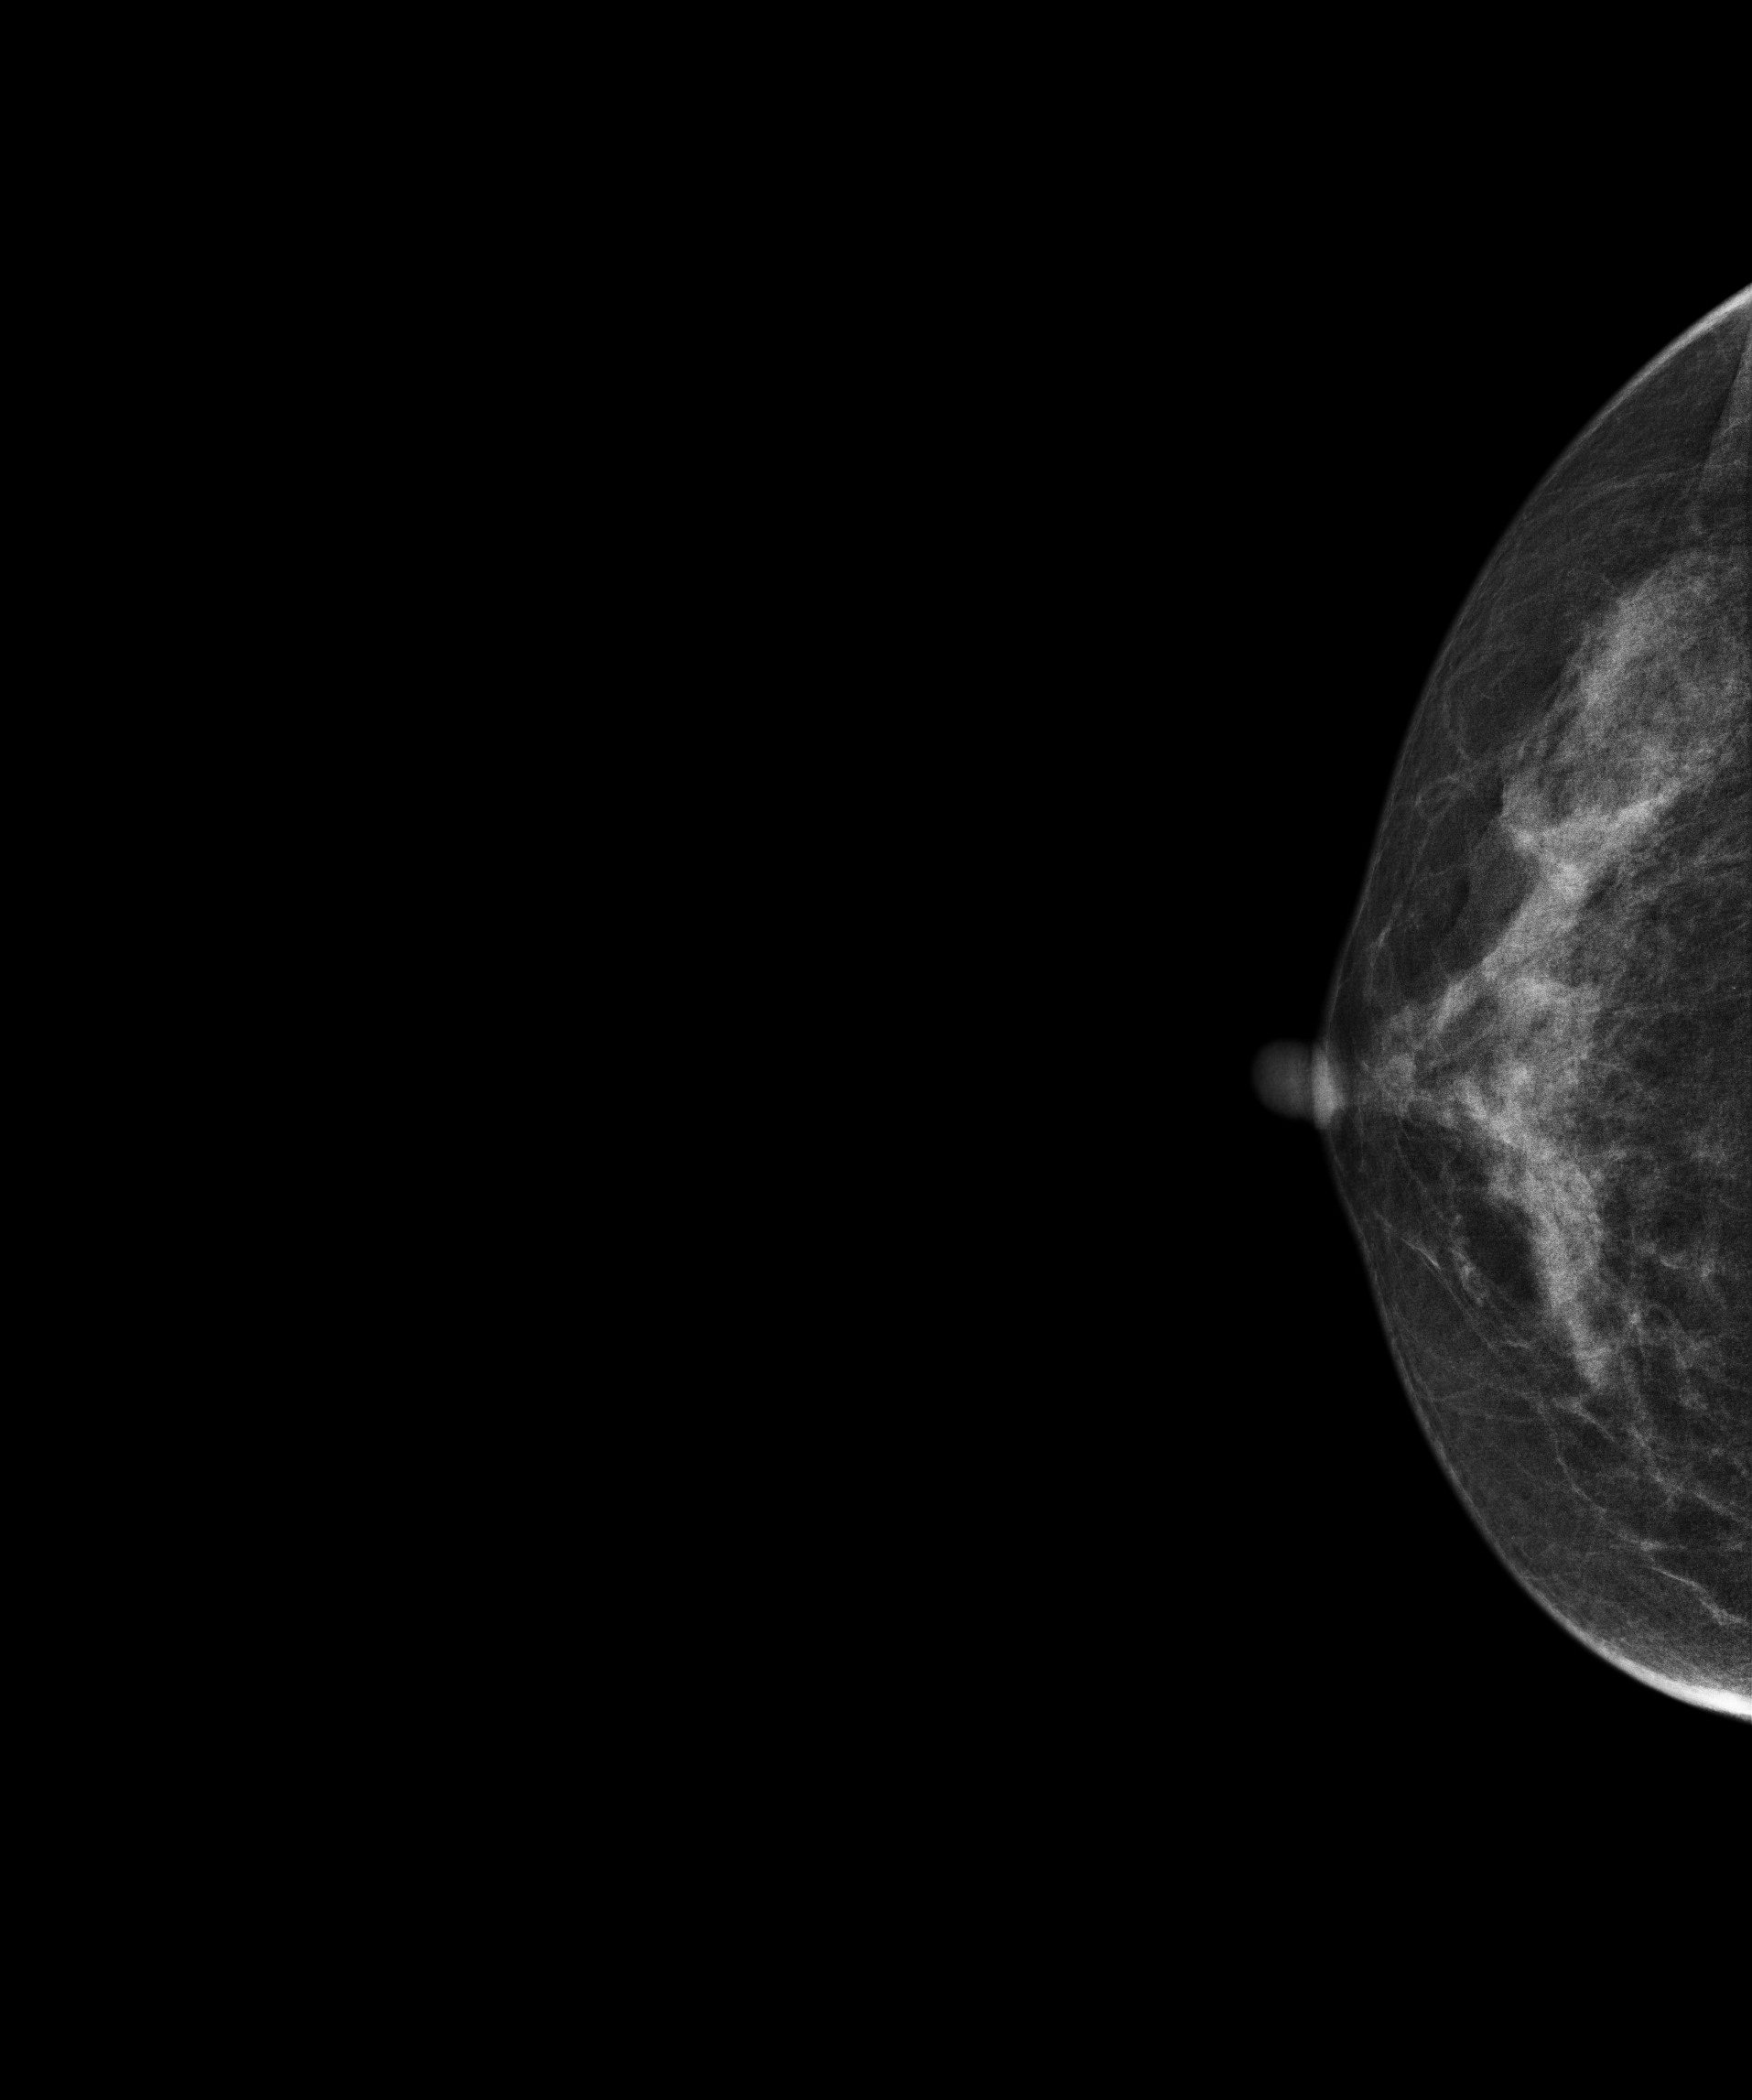
CC mammogram of the right breast. 59 y/o patient.
Contralateral breast — no documented abnormality on this side.